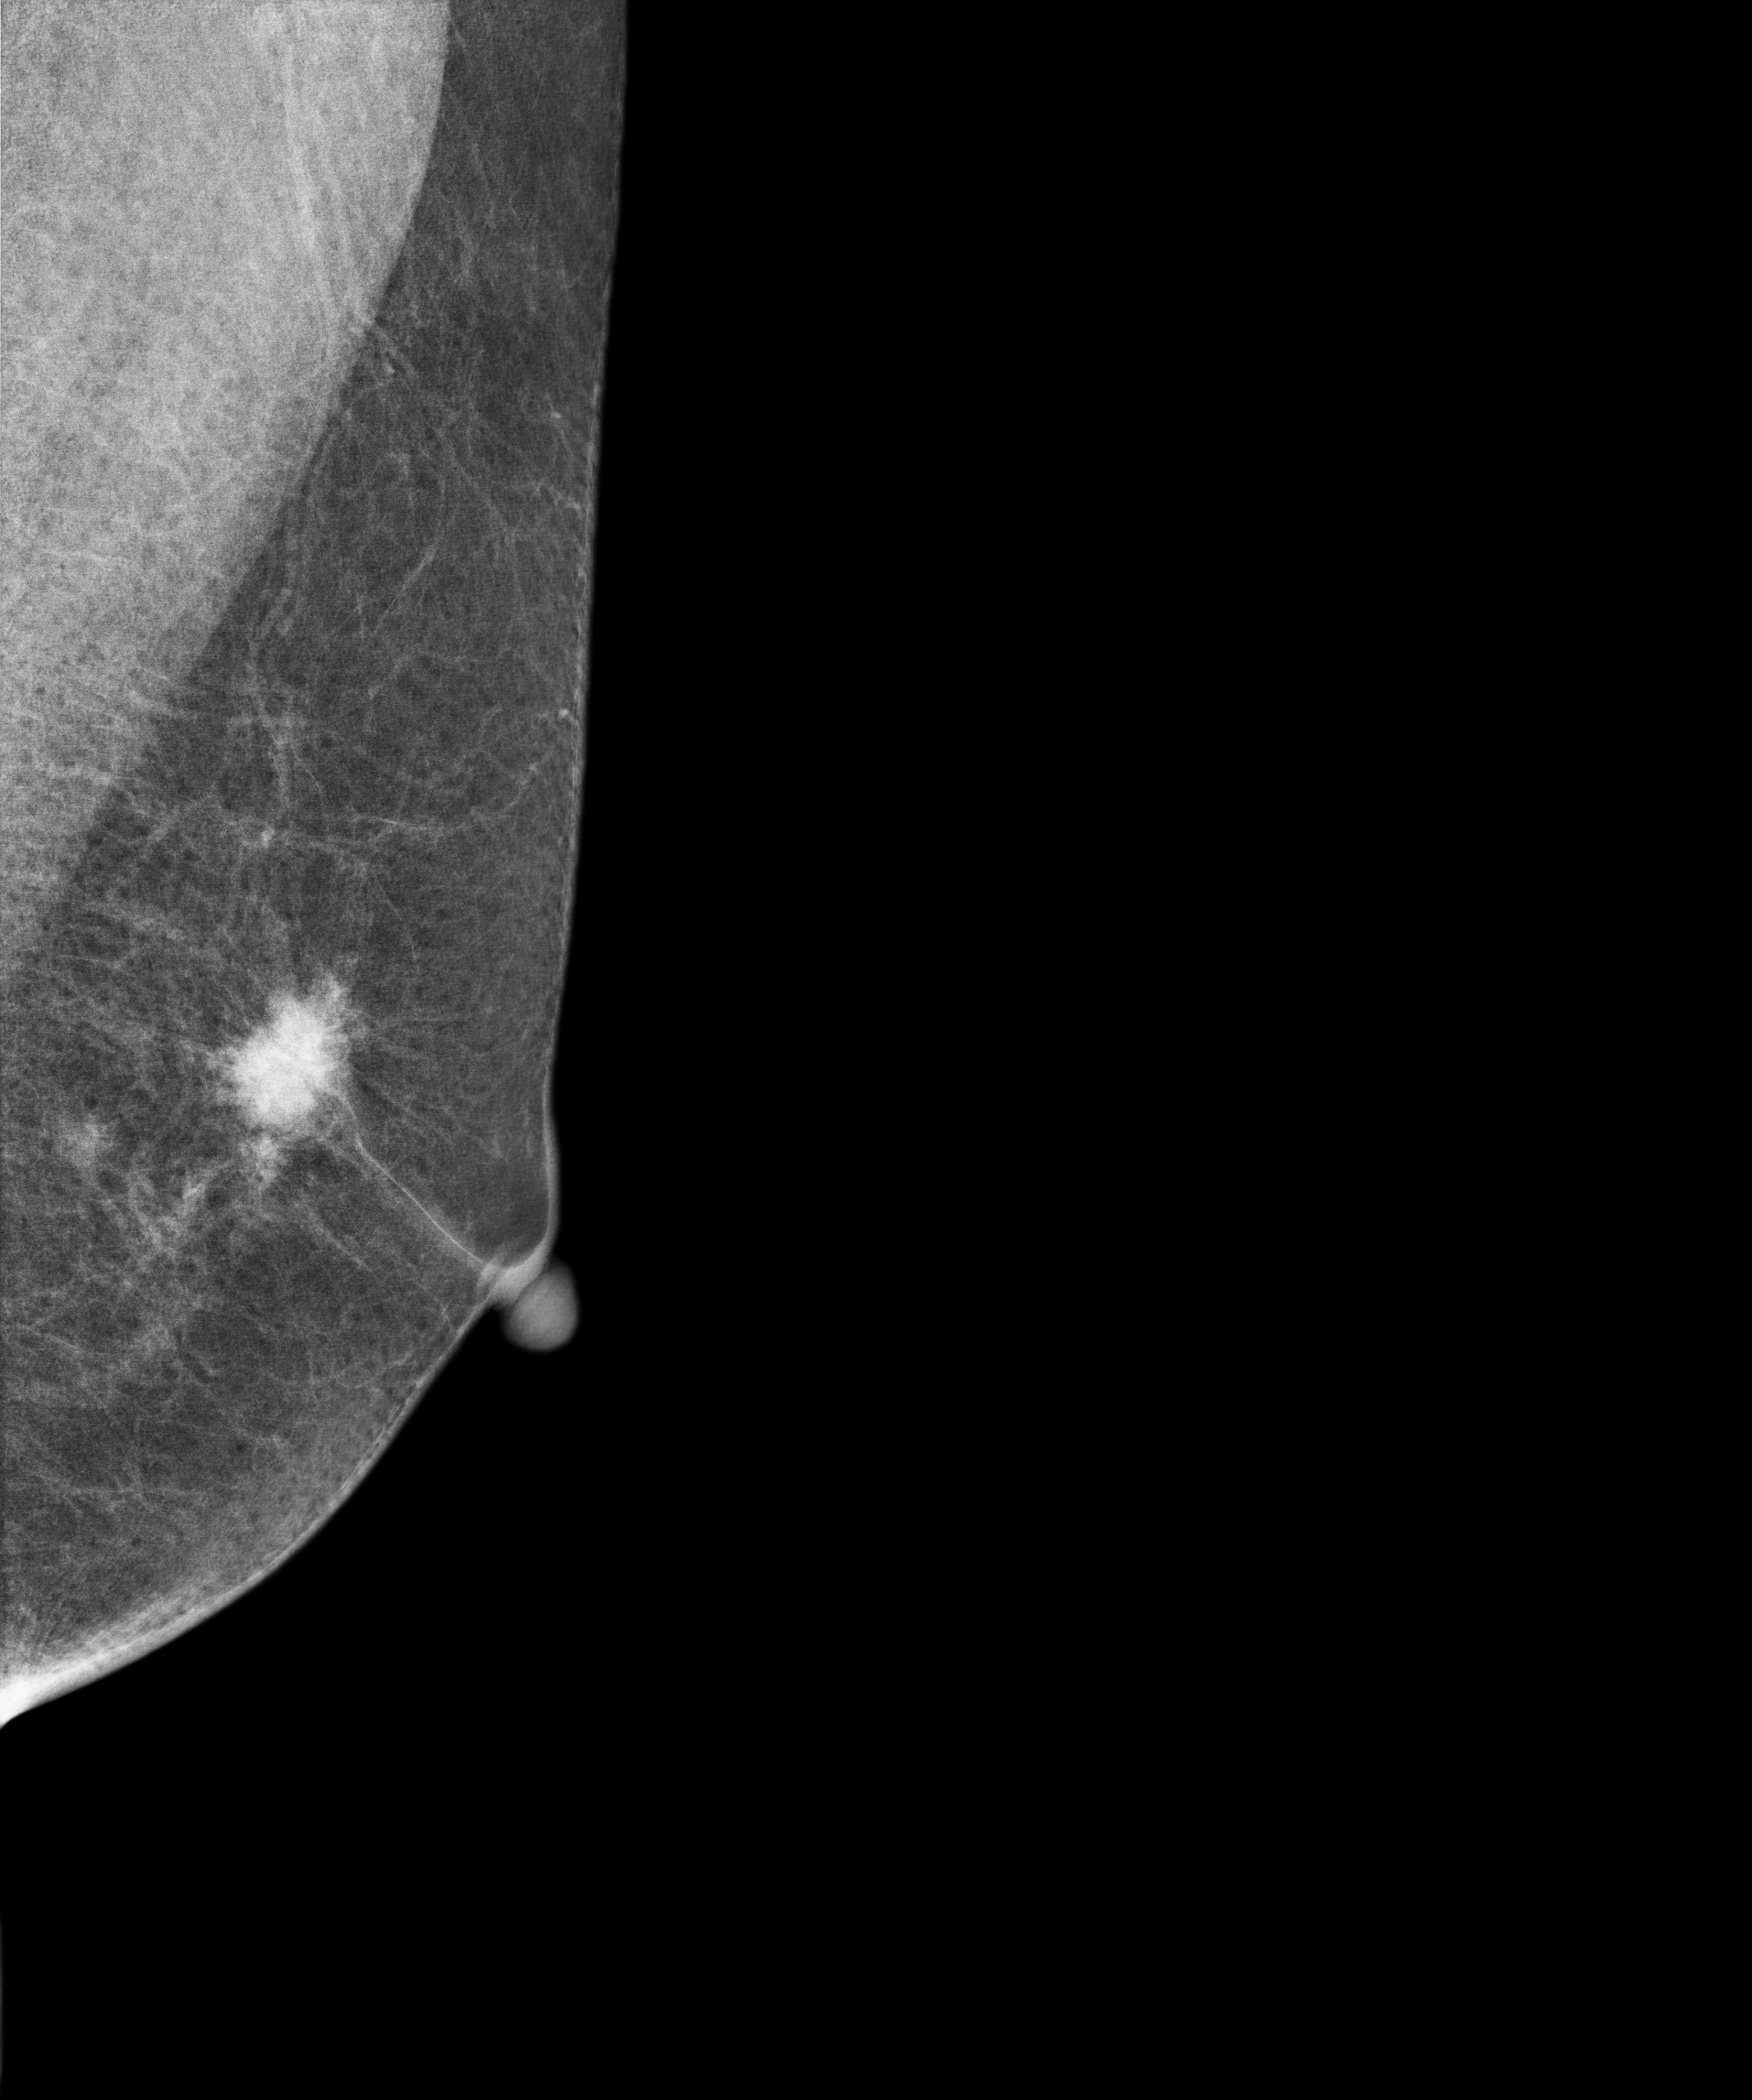
Left-breast mammogram, medio-lateral oblique. Patient age 75.
This breast has a mass, biopsy-confirmed malignant.